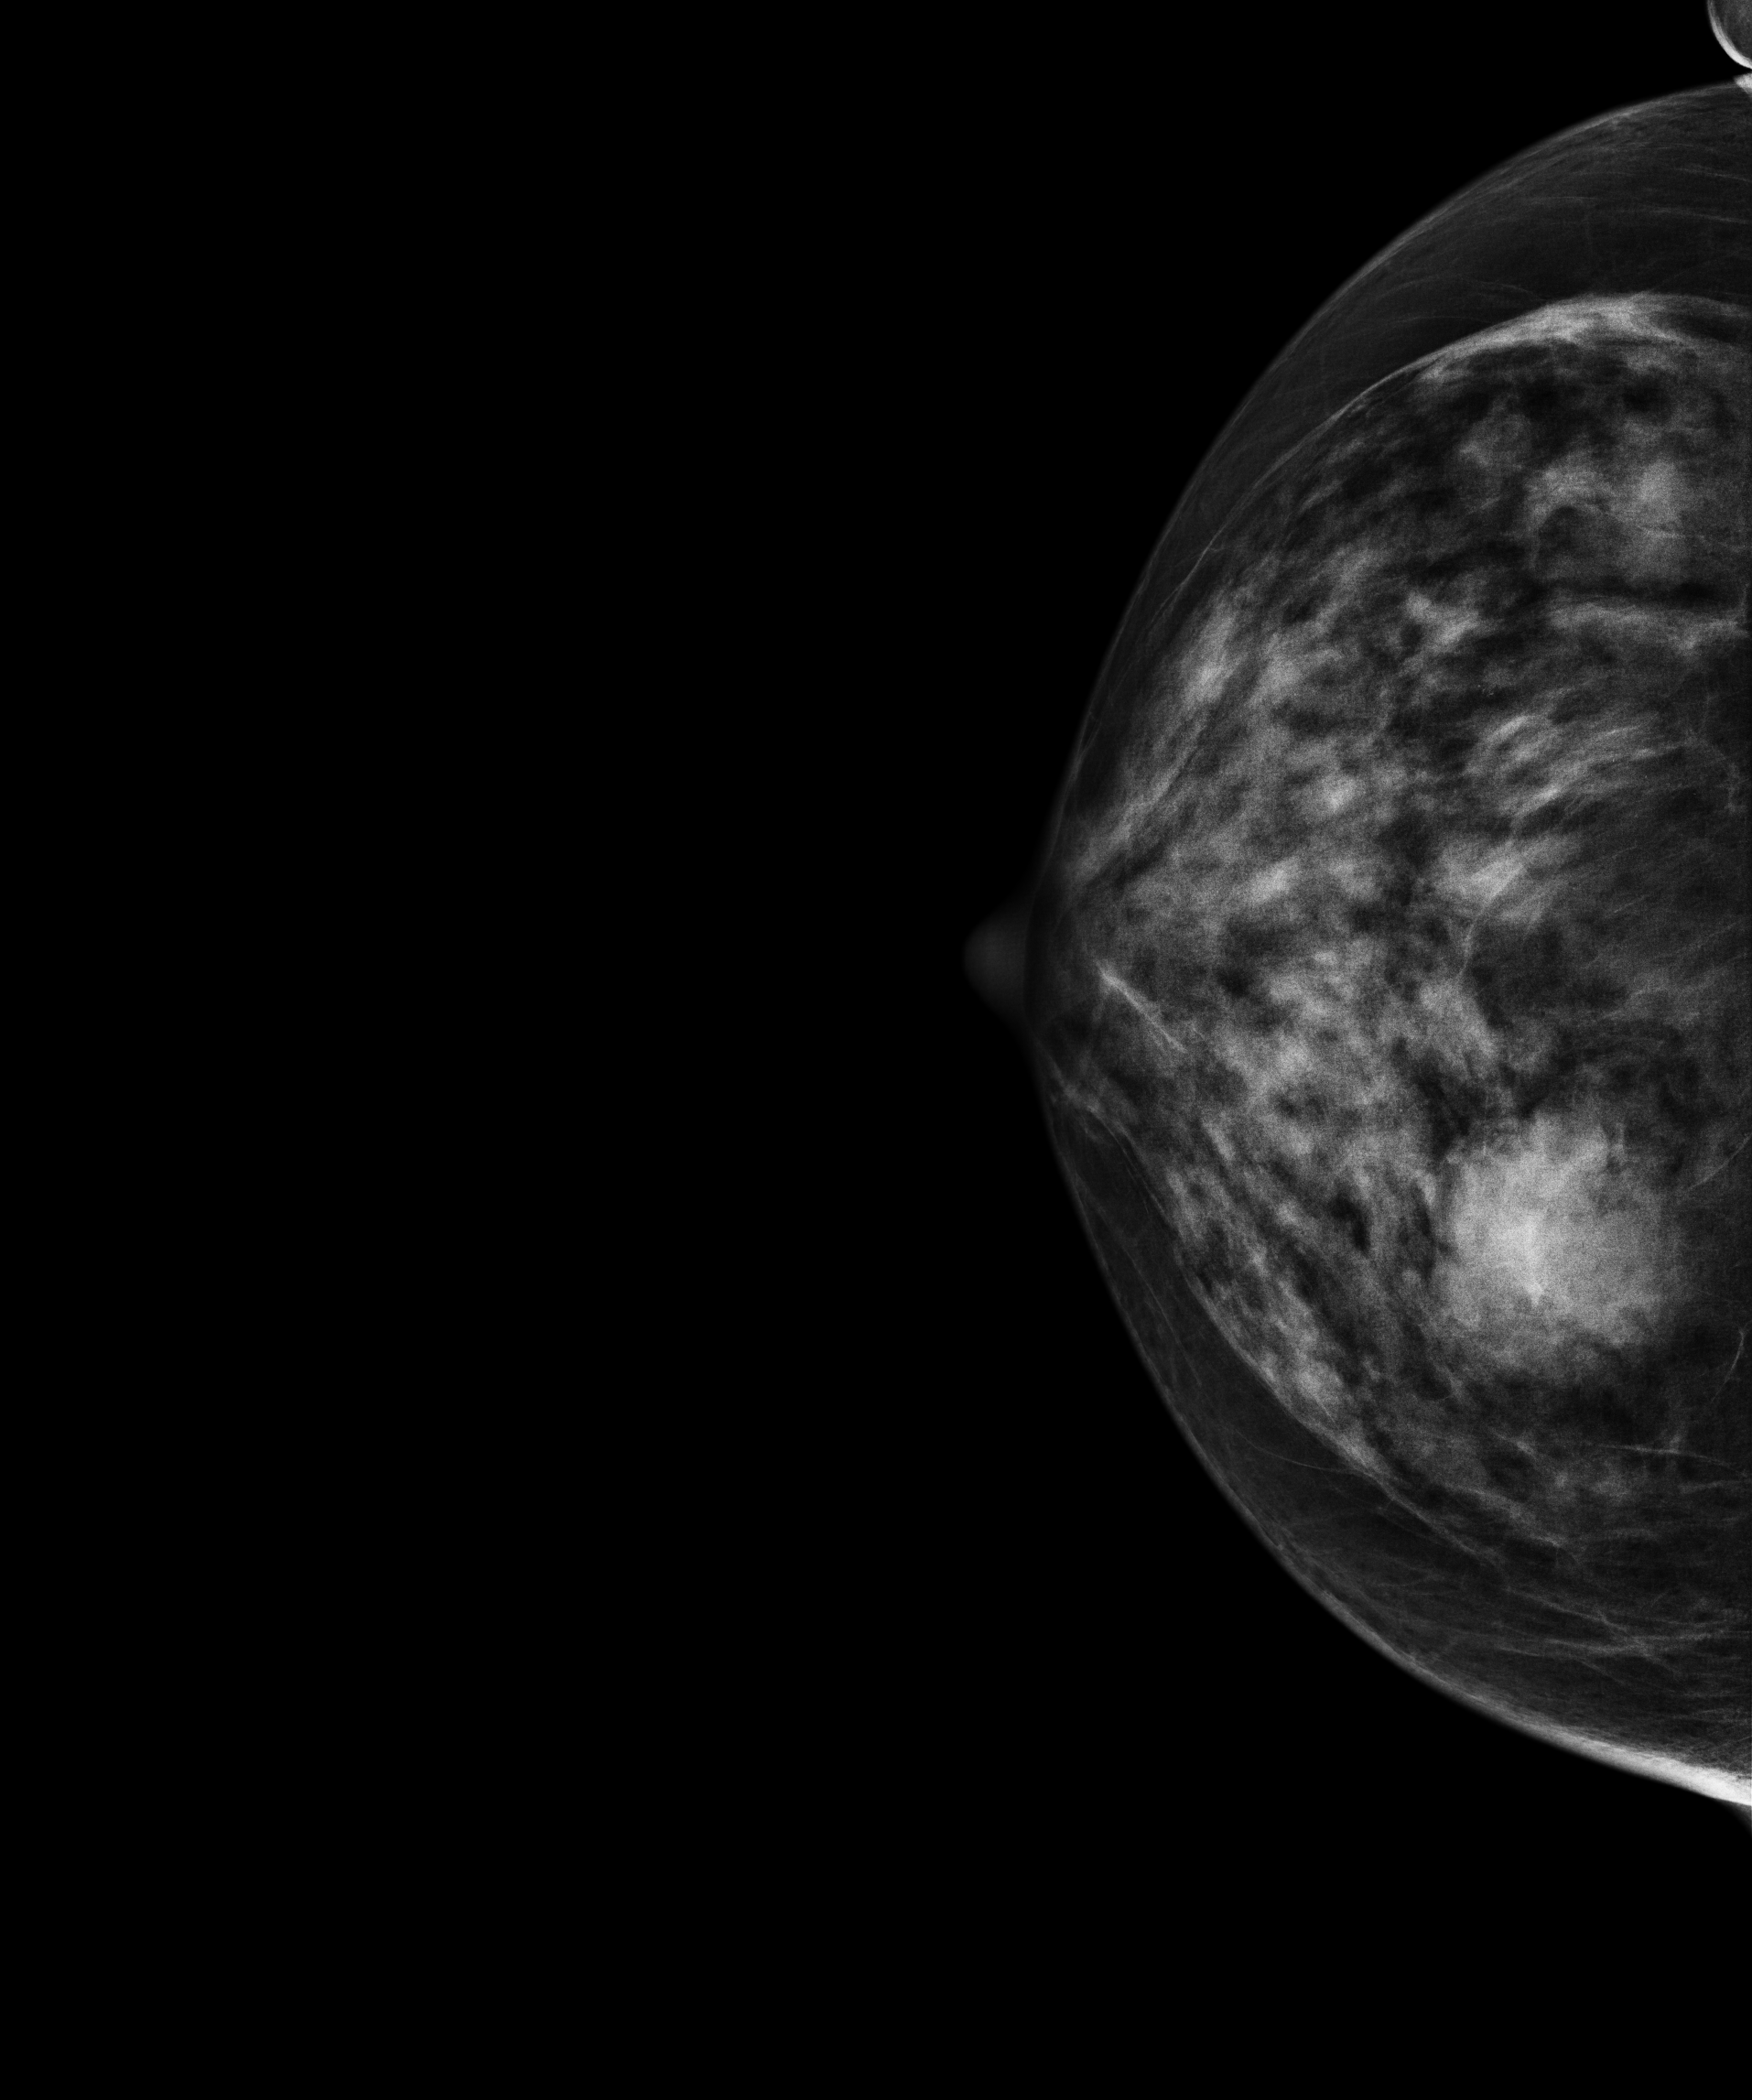
Digital mammography. Right breast, cranio-caudal projection. 56-year-old patient.
This breast has a mass, histologically confirmed malignant.